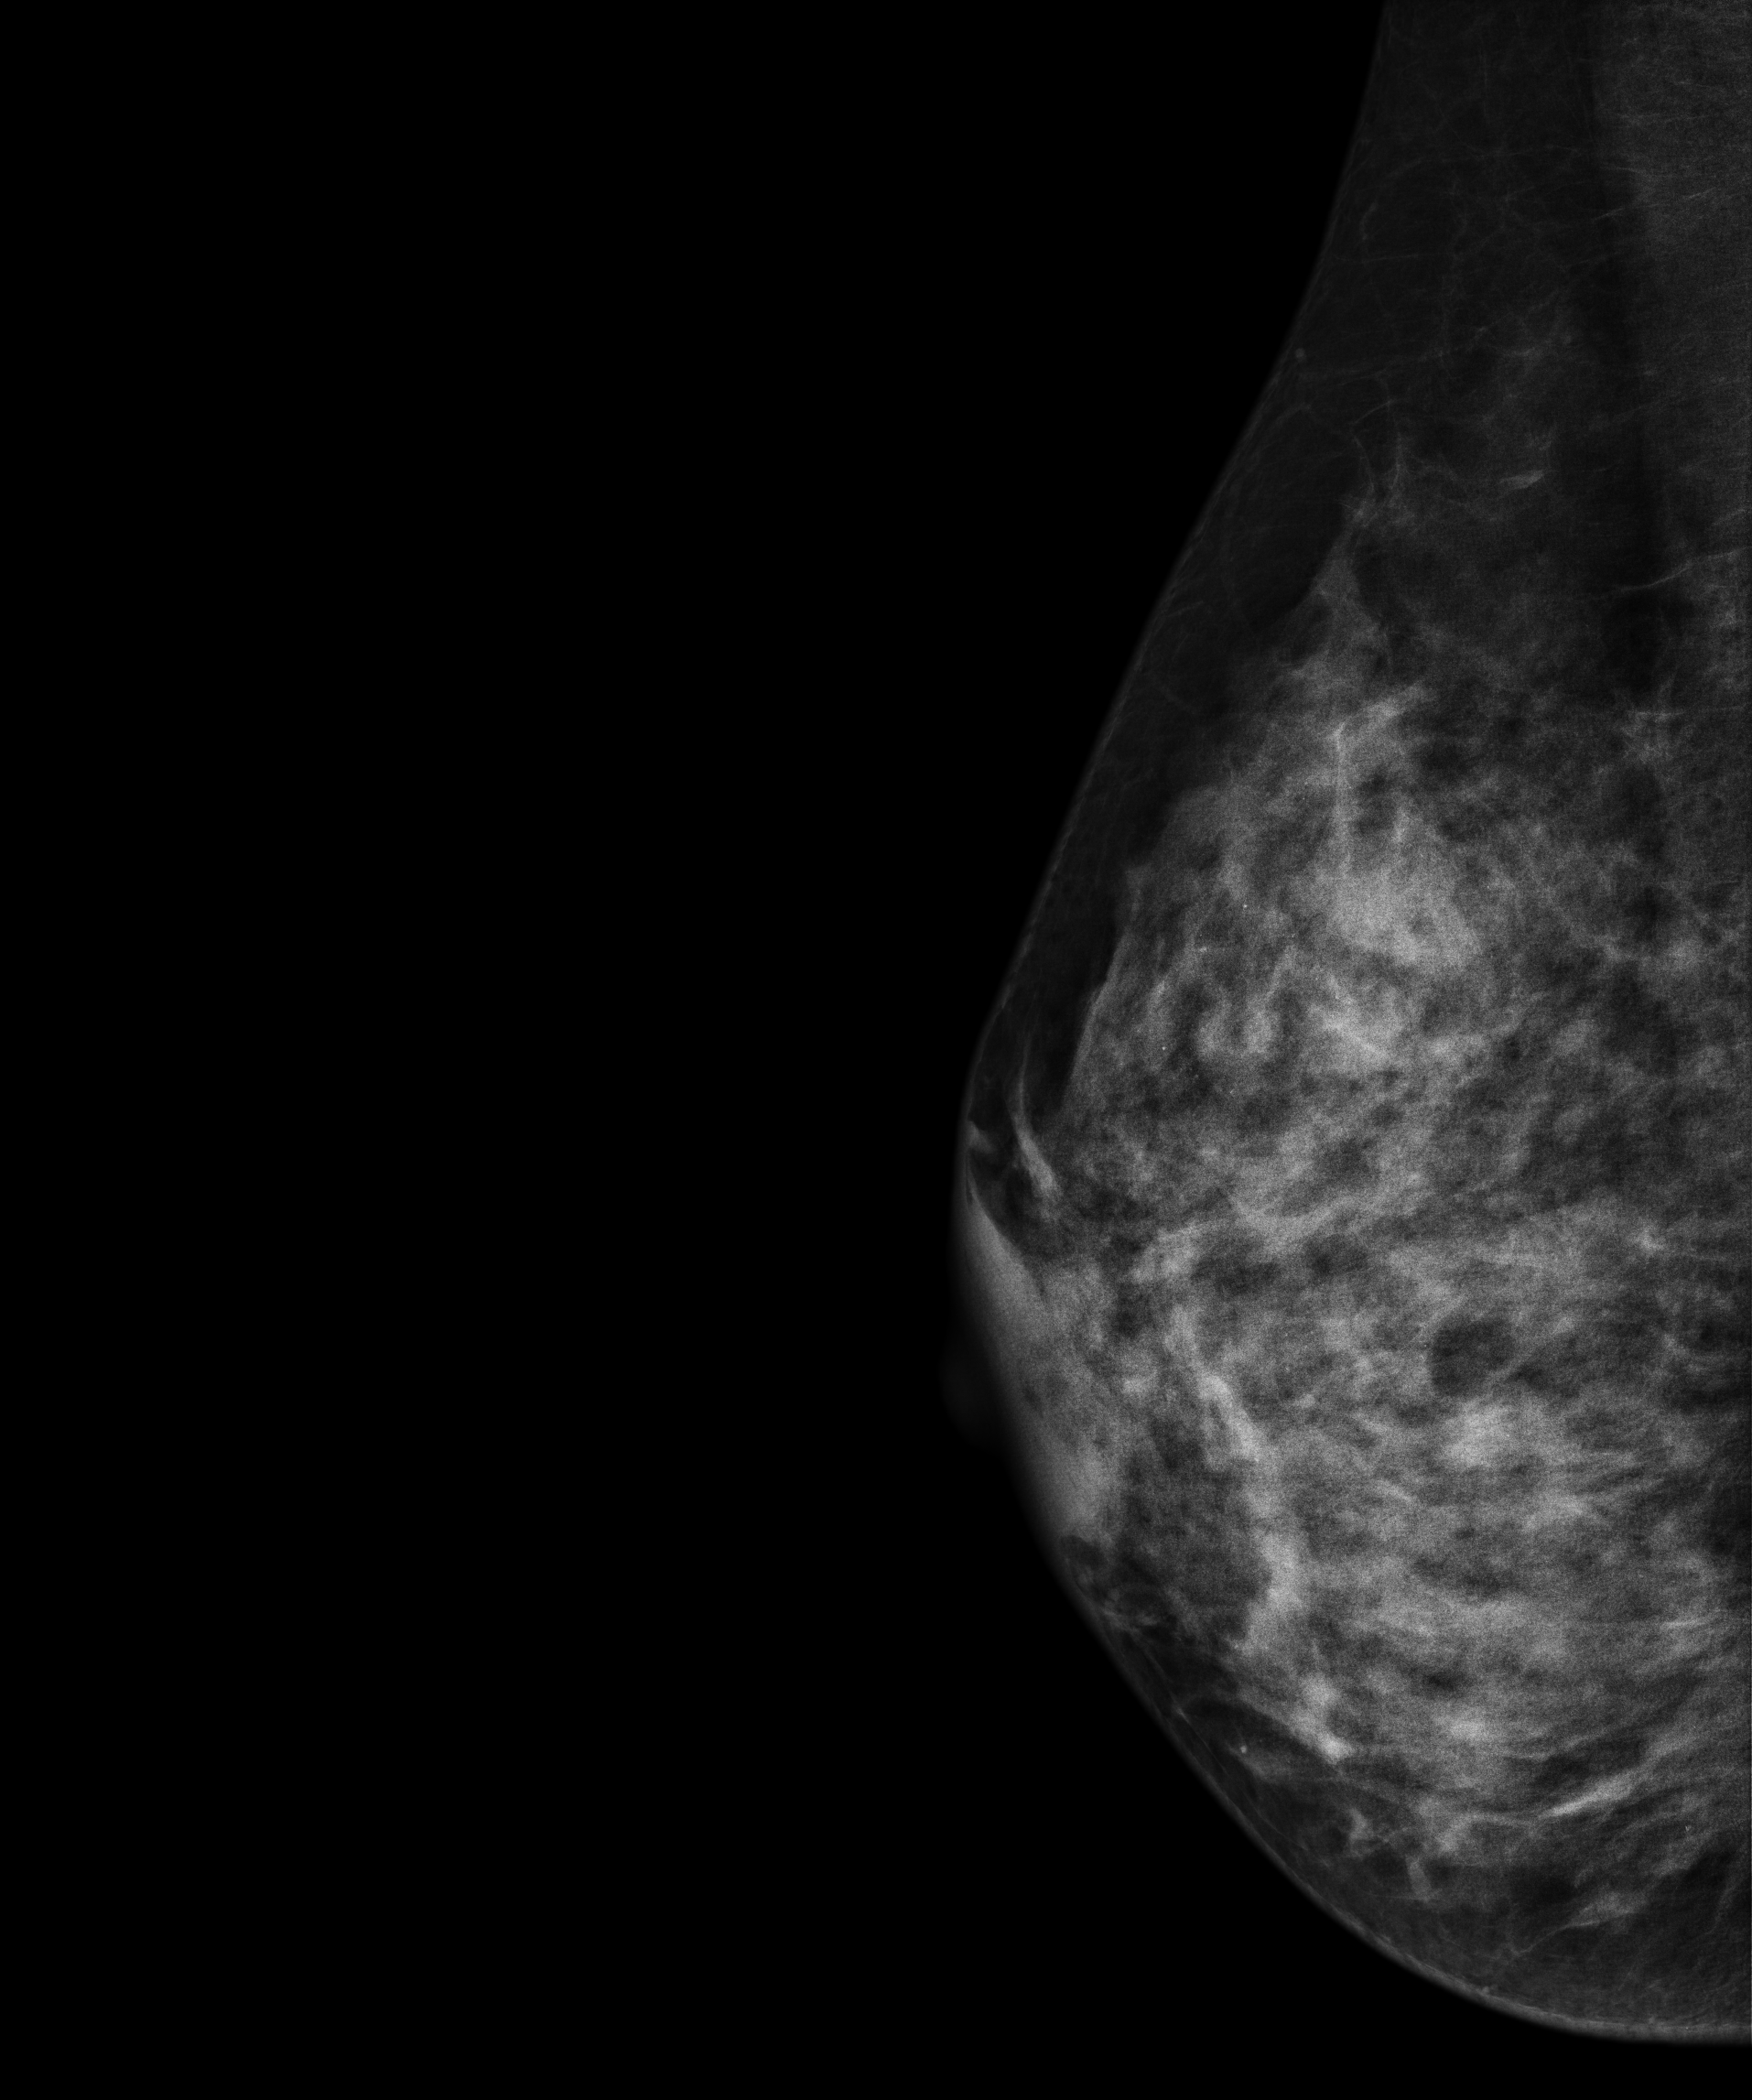
Mammogram, right breast, medio-lateral oblique view. Patient age 39.
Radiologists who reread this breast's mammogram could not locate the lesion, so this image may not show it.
This breast has a mass, pathology-confirmed benign.